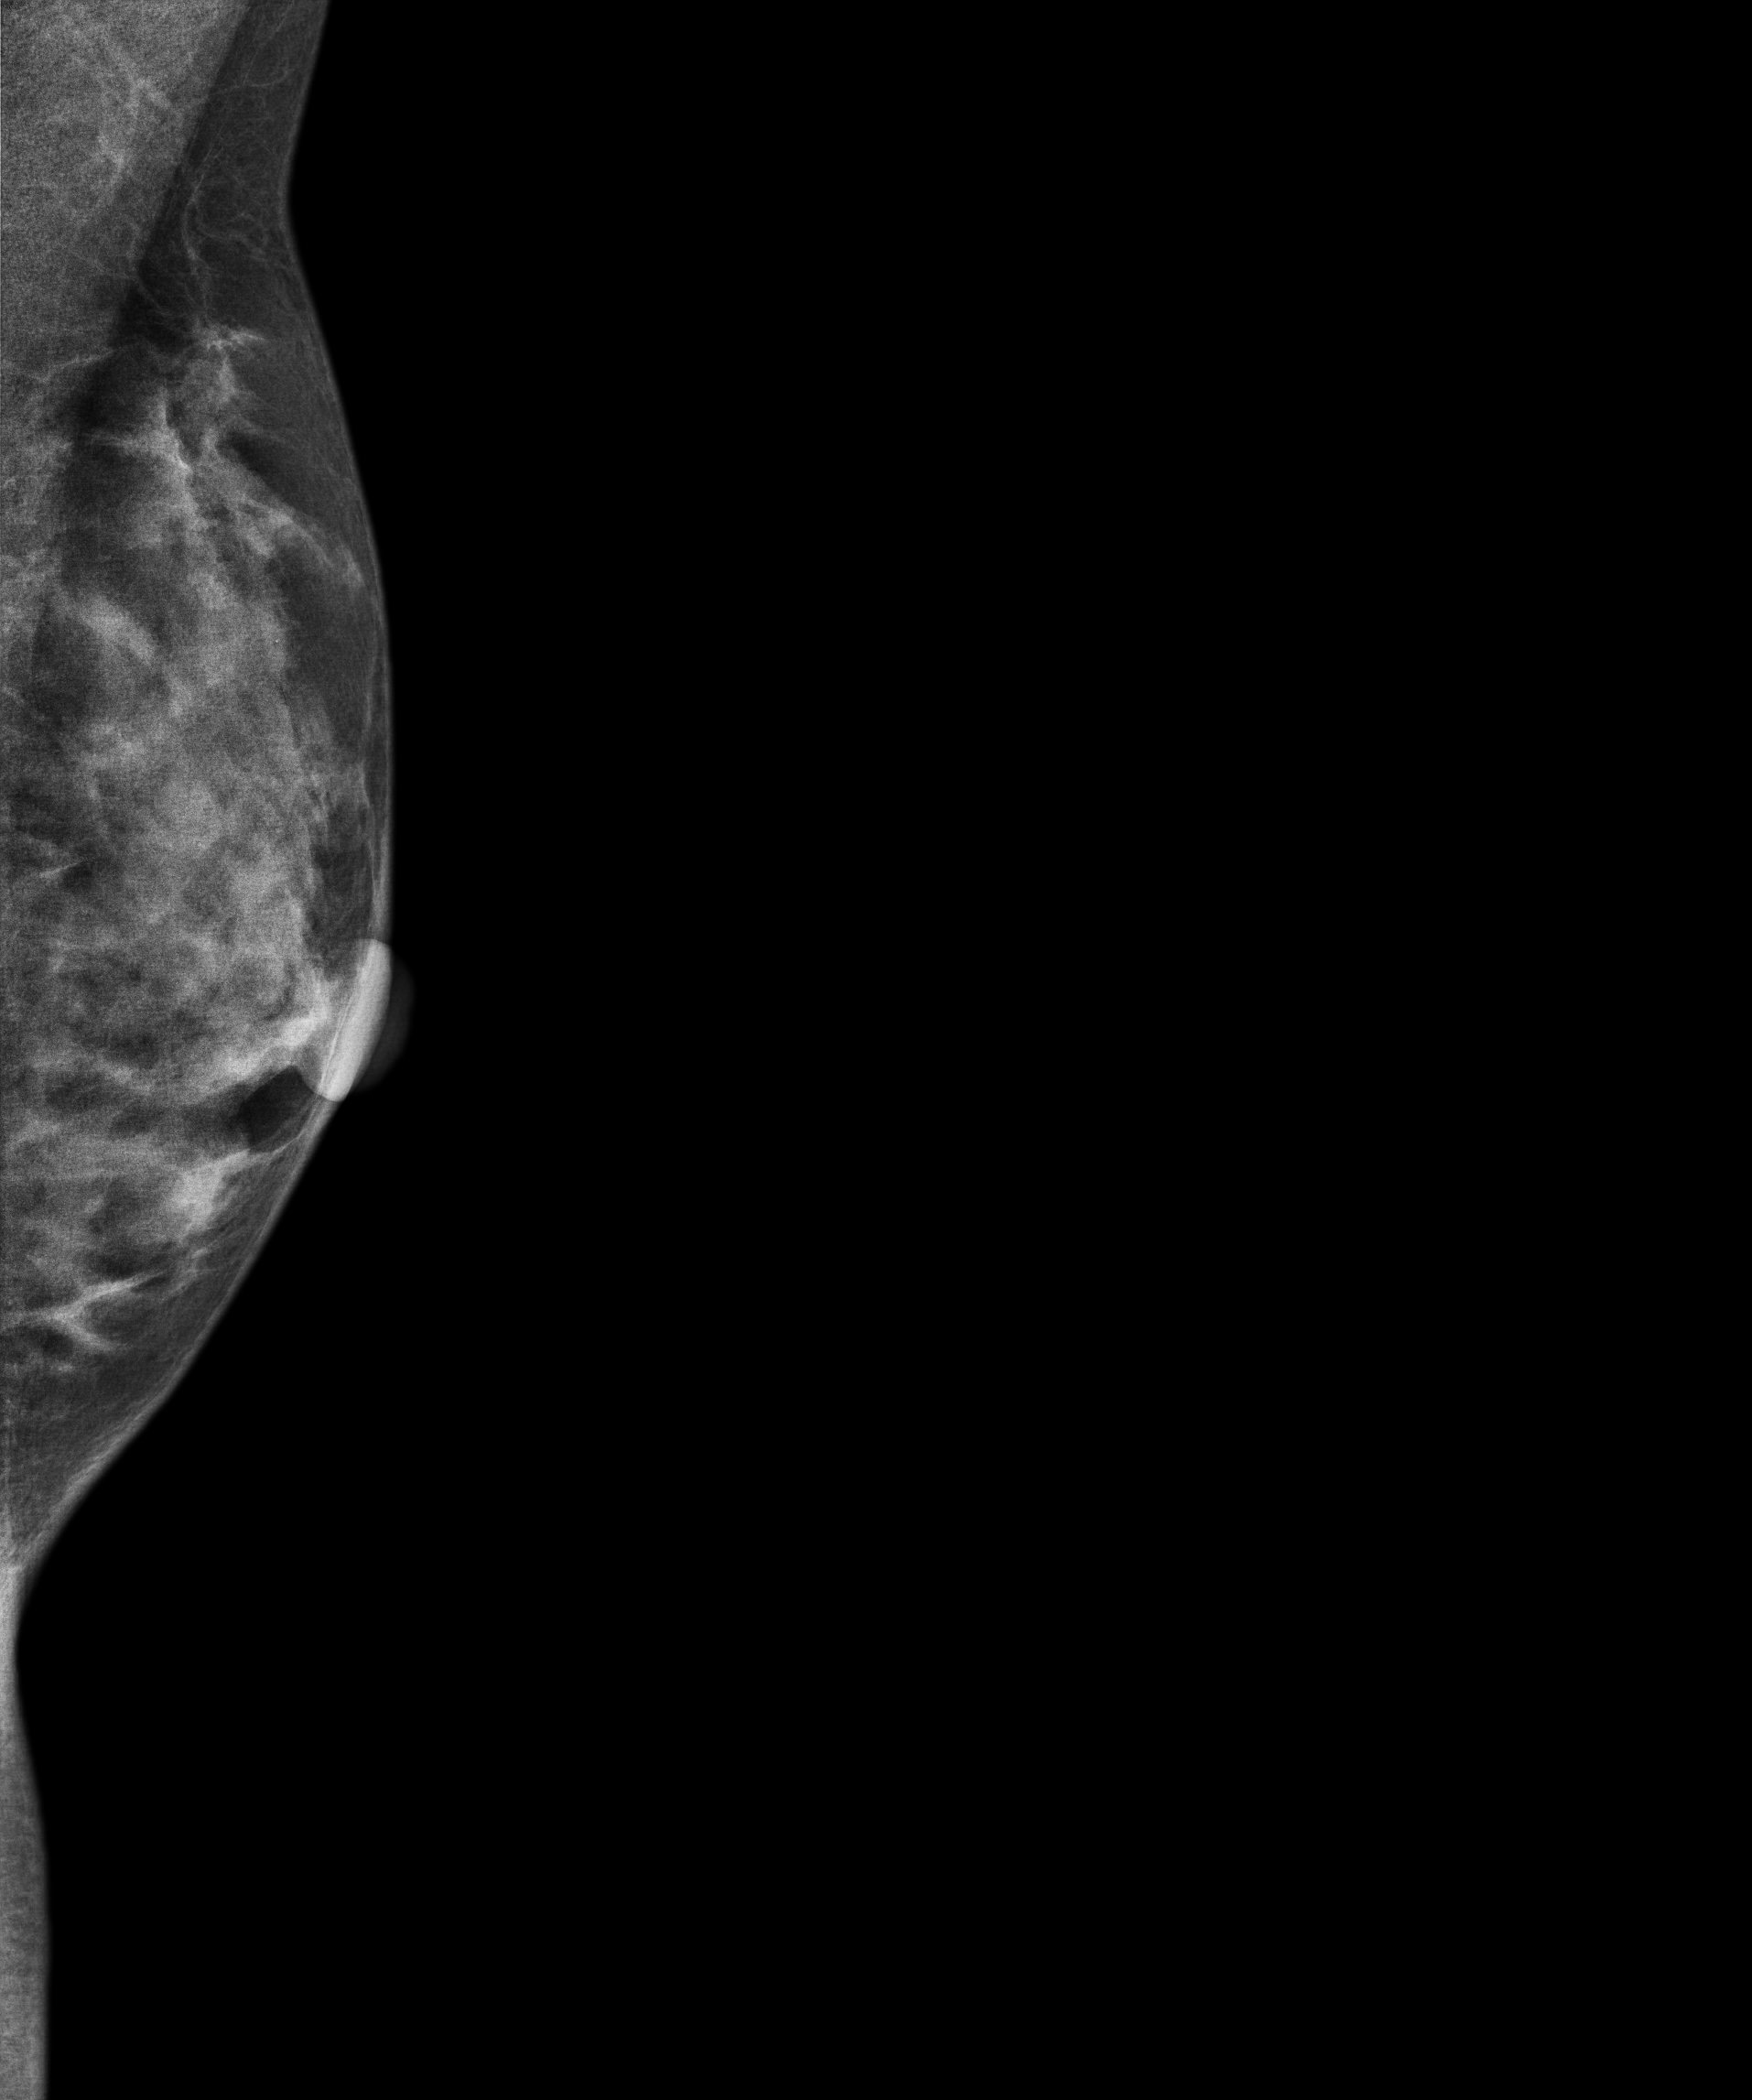
Mammogram — left MLO. 35 y/o patient.
Contralateral breast — no documented abnormality on this side.